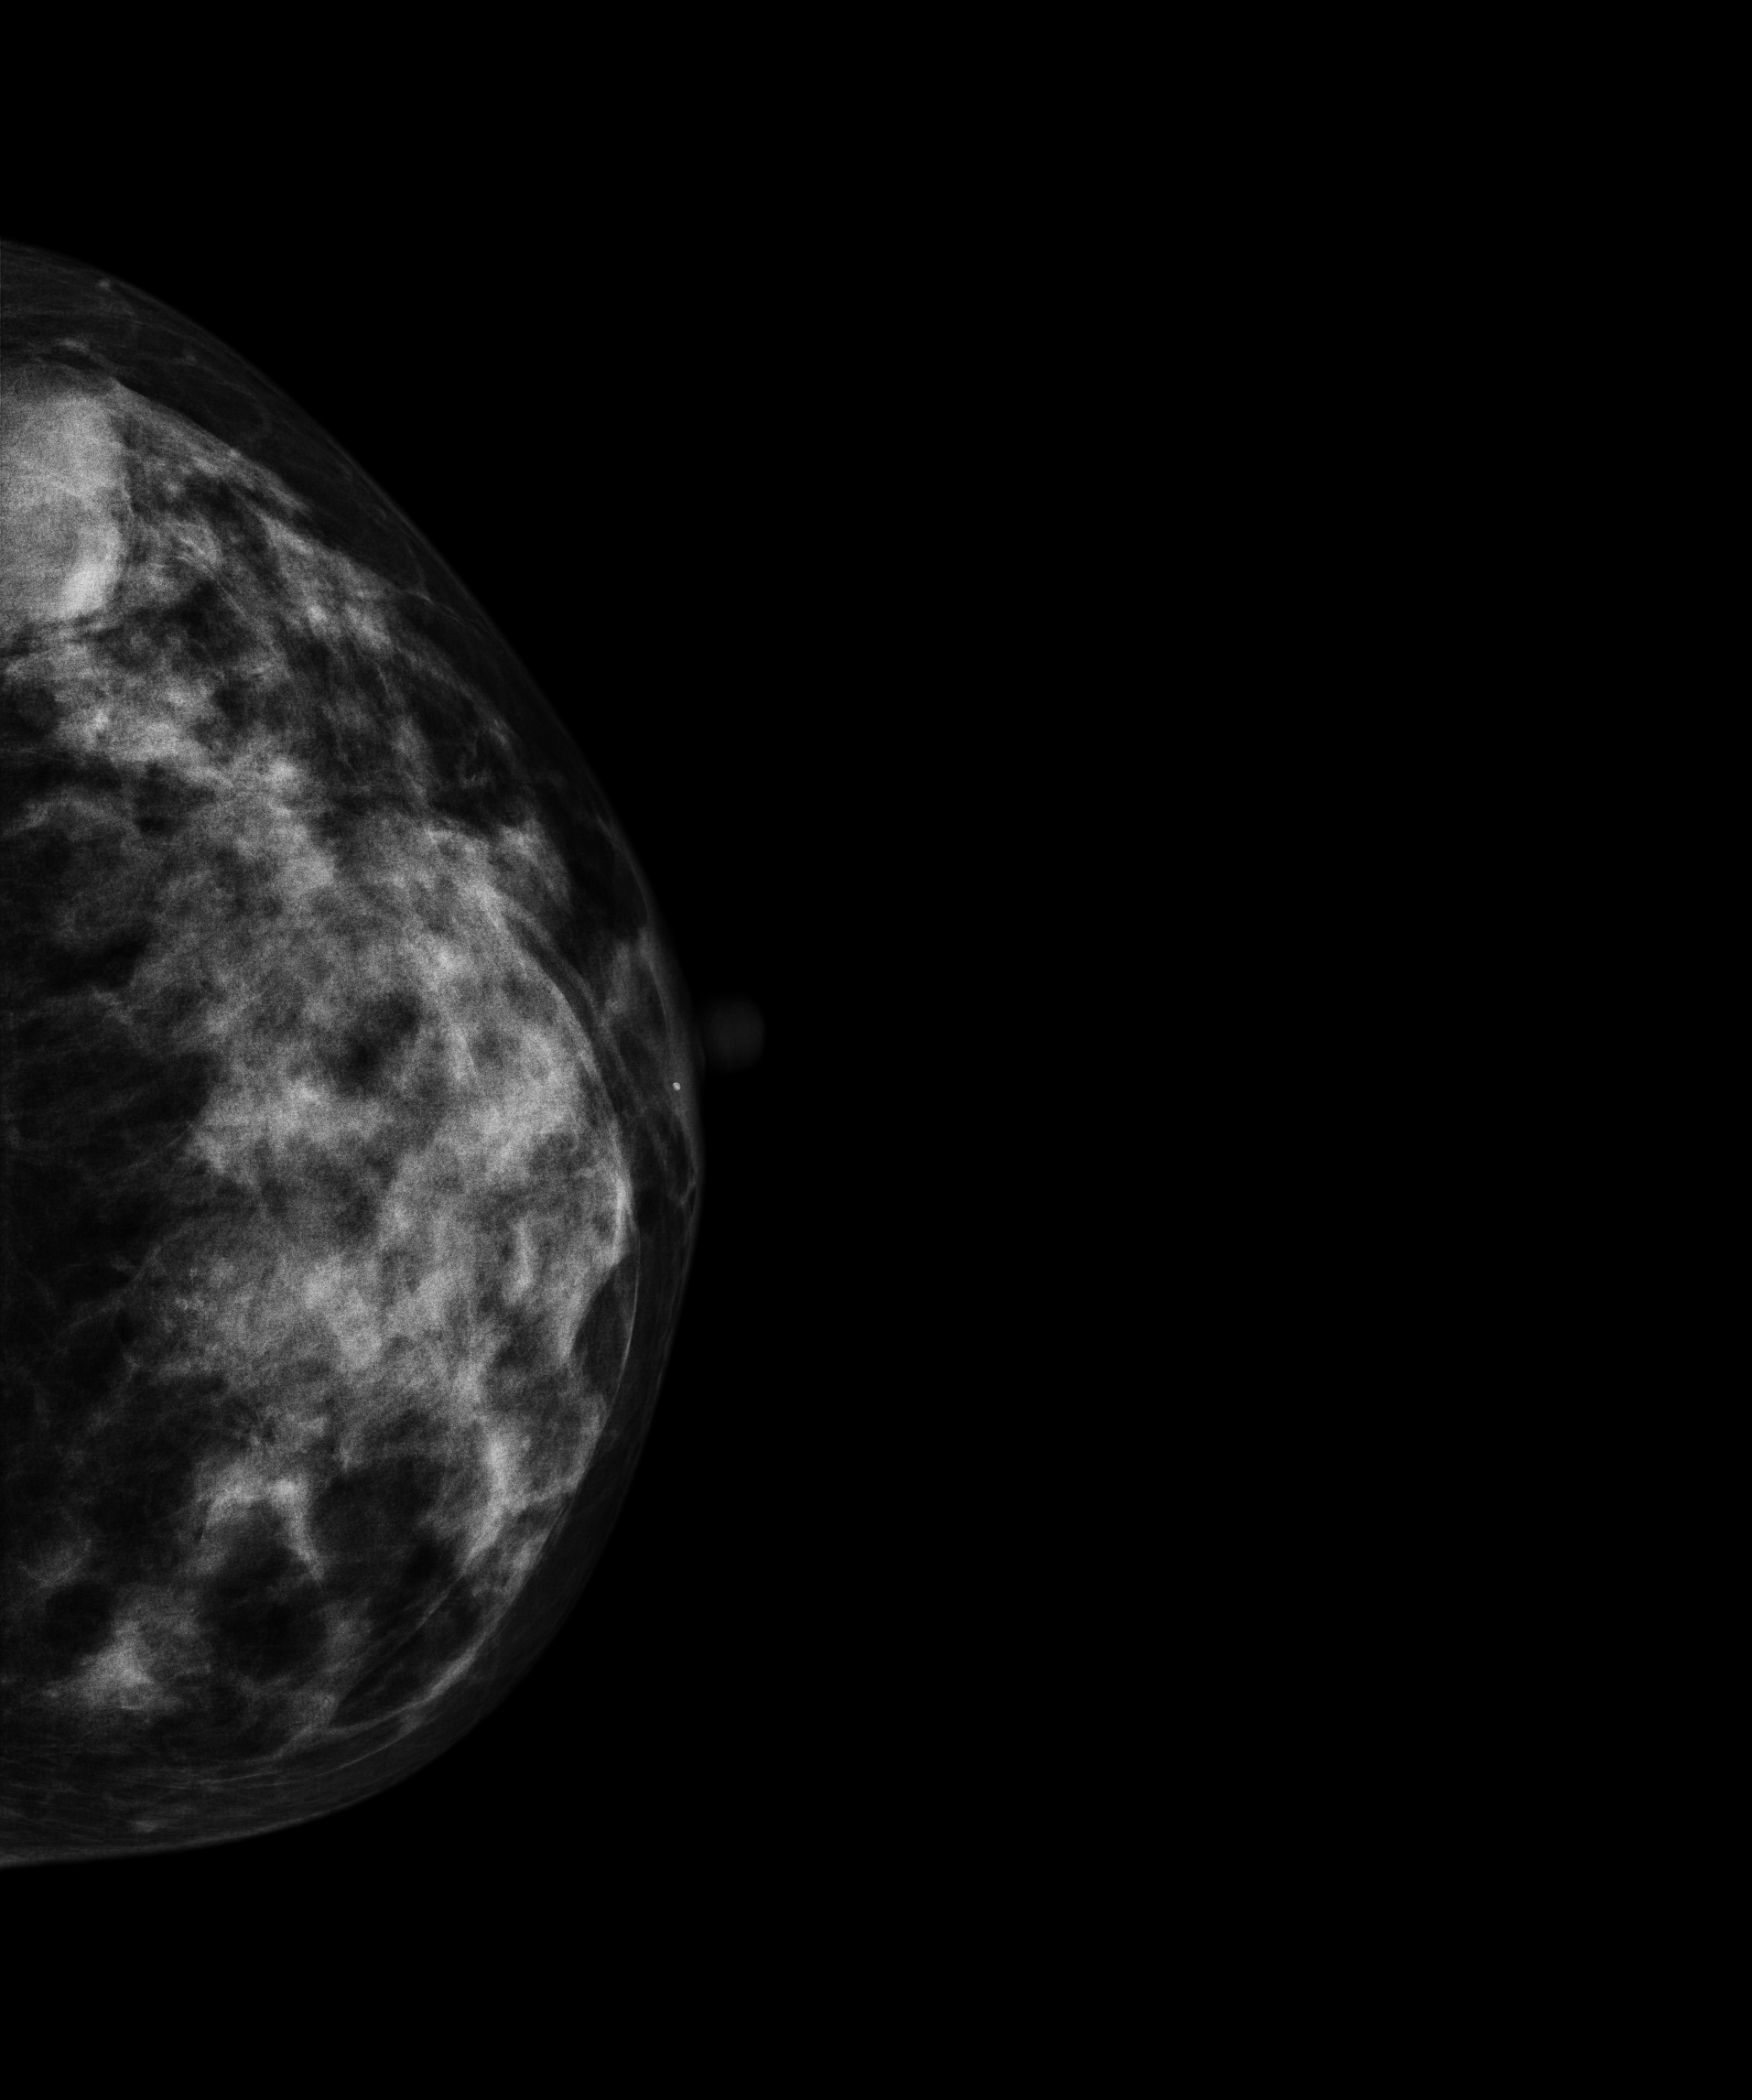
Mammogram, left breast, cranio-caudal view. Patient age 48.
This breast has a mass, histologically confirmed malignant.